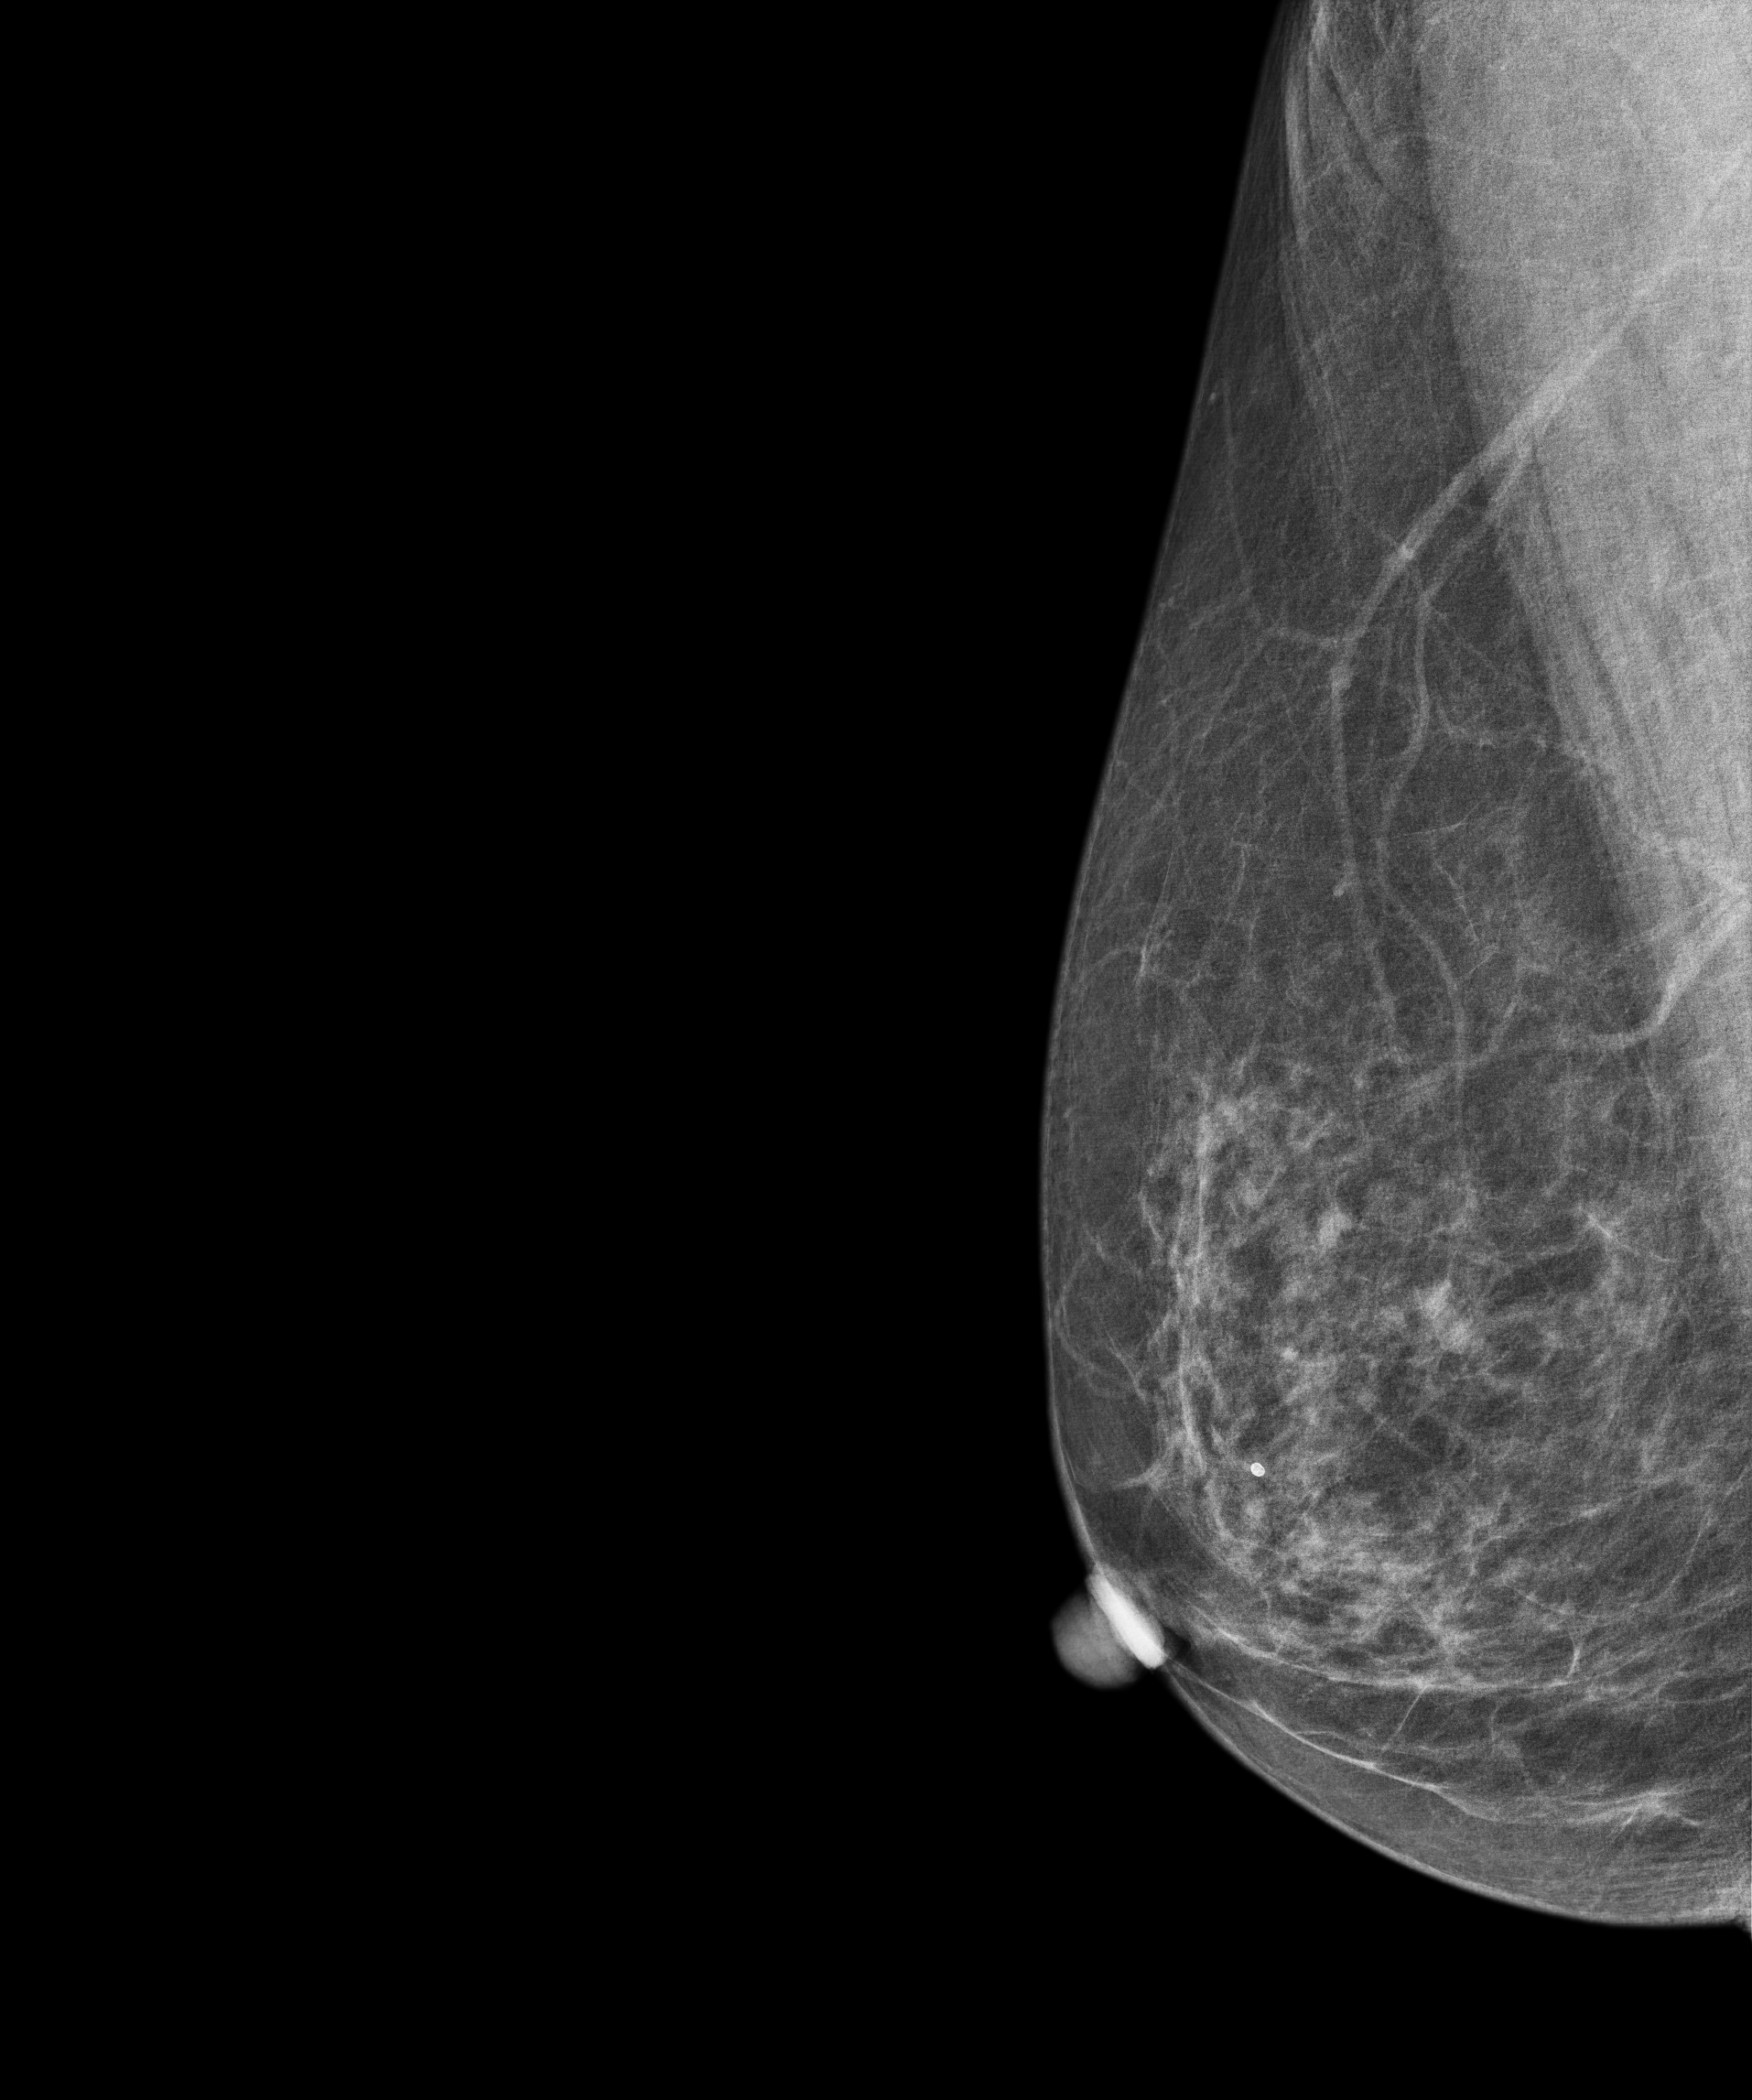
Digital mammography. Right breast, MLO projection. Patient age 59.
Contralateral breast — no documented abnormality on this side.